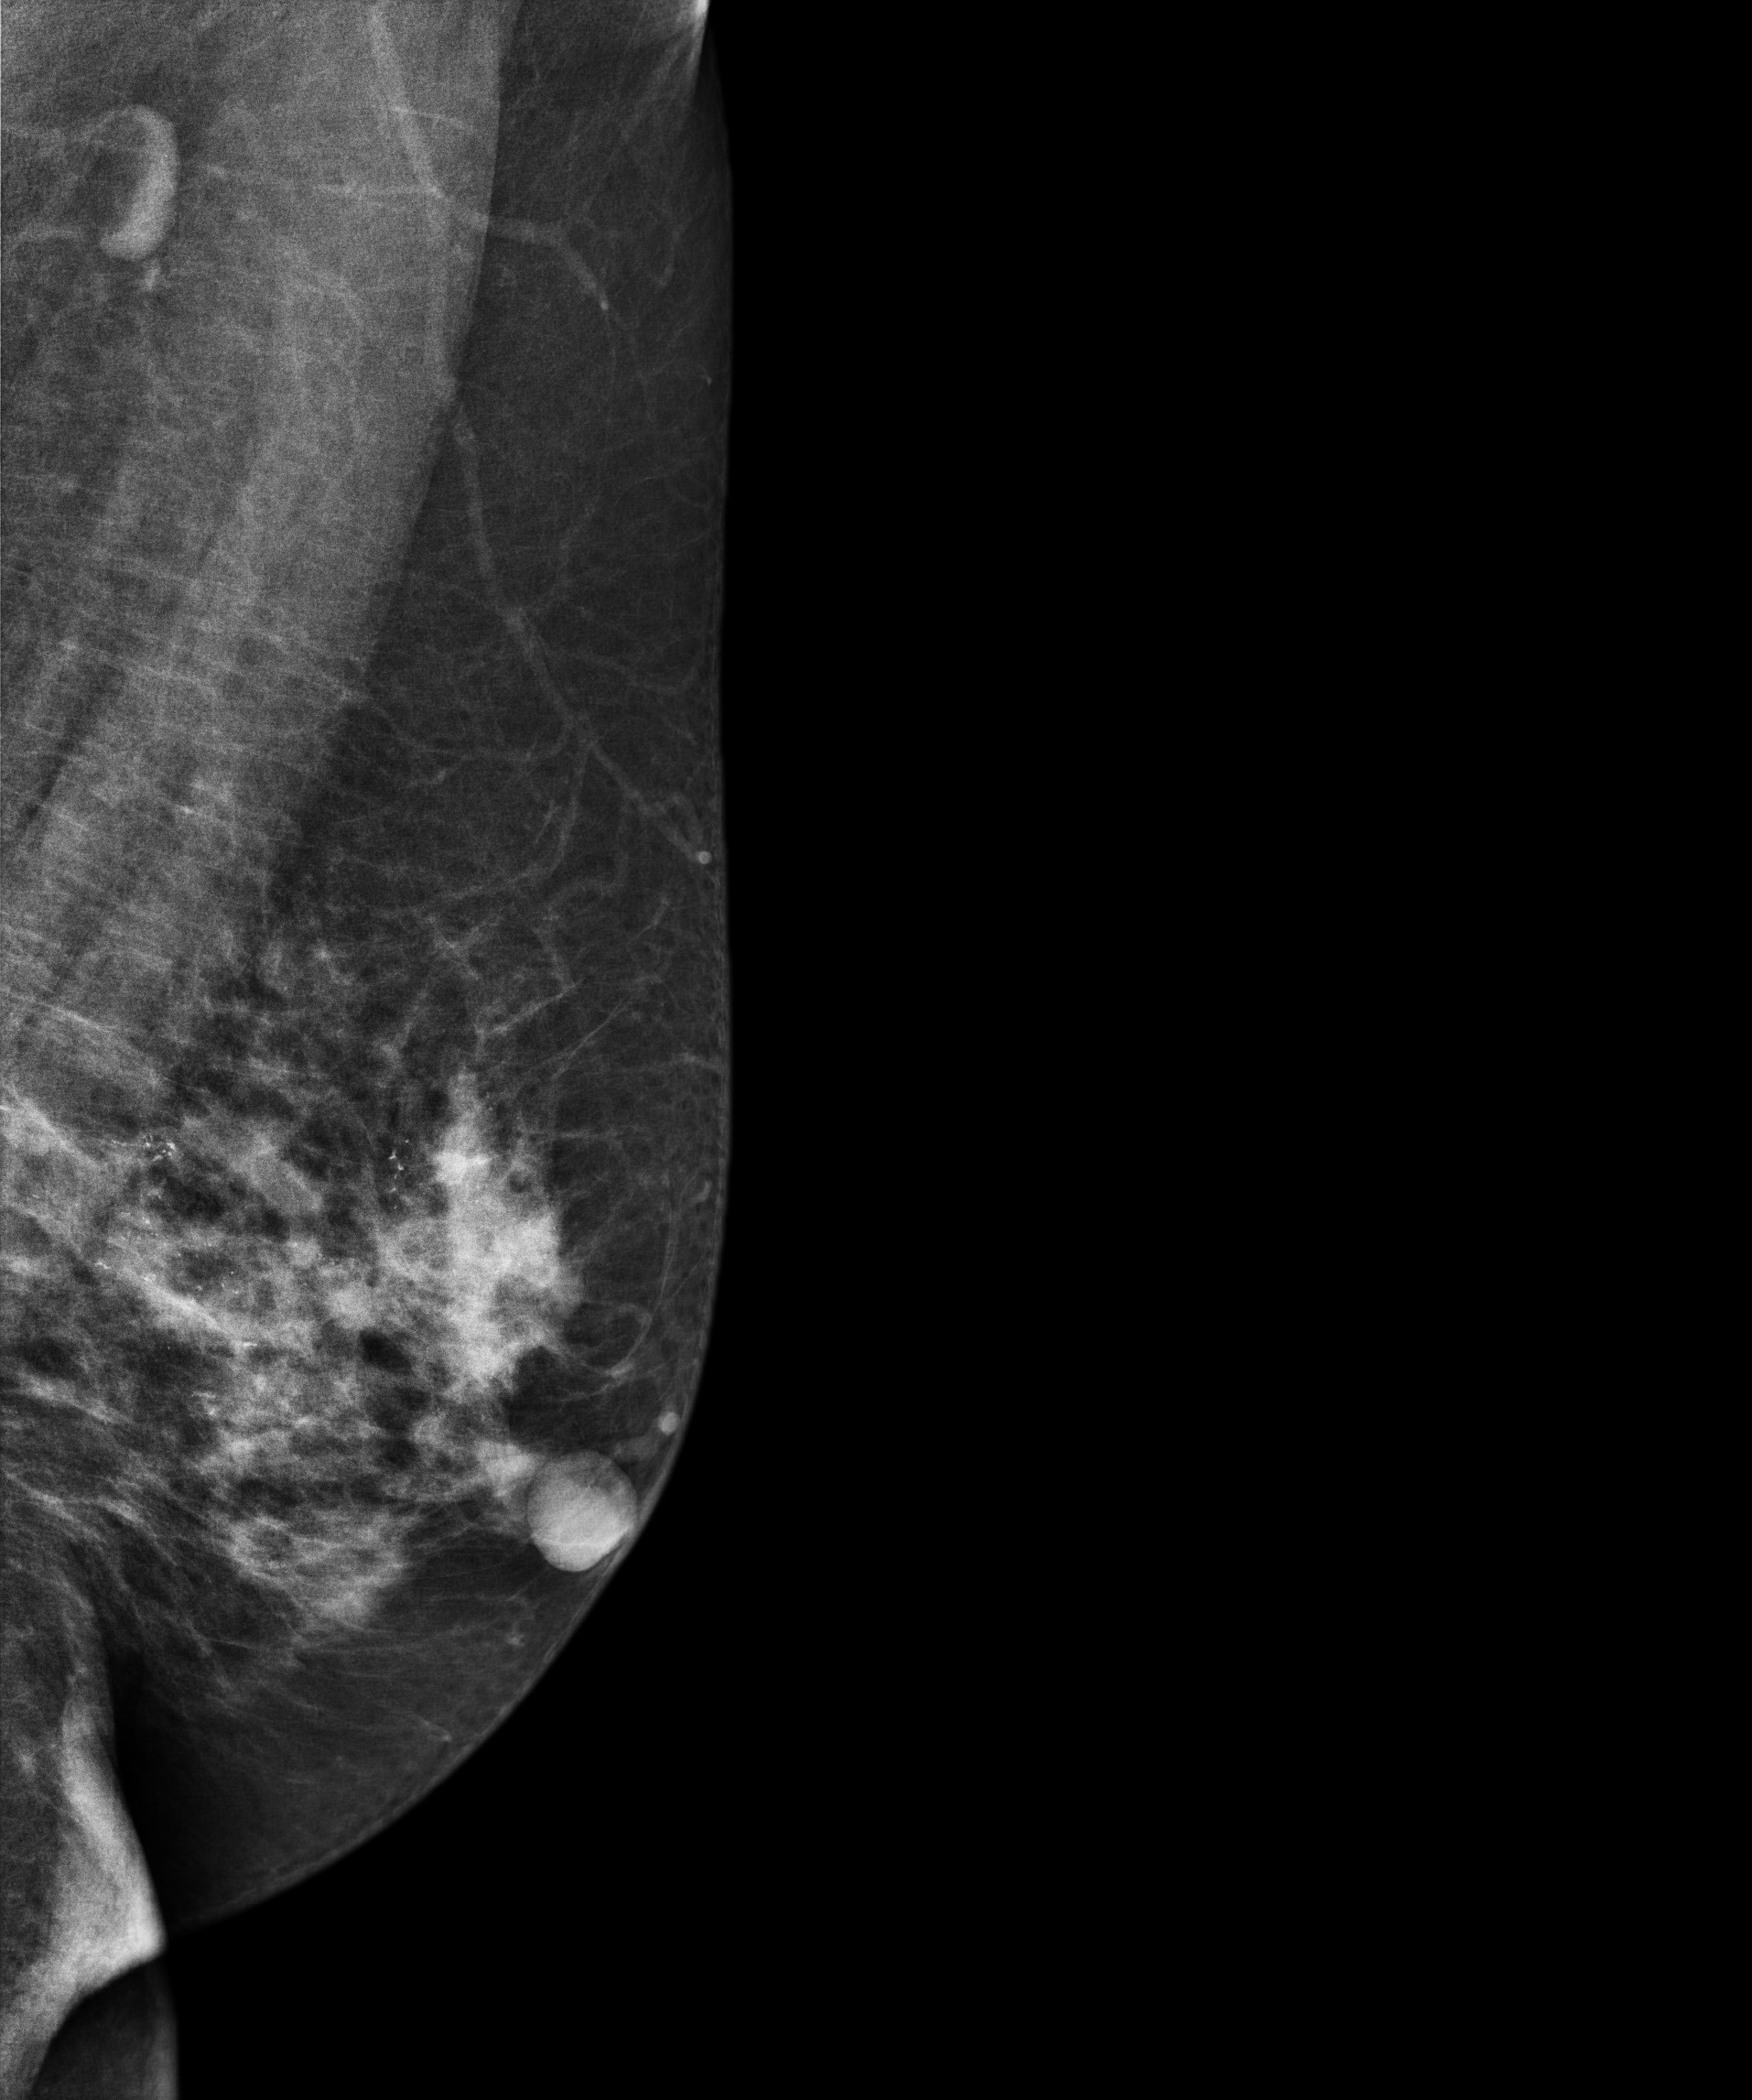
Digital mammography. Left breast, MLO projection. 61 y/o patient.
This breast has a mass and calcifications, pathology-confirmed malignant.